Left-breast mammogram, cranio-caudal. 45 y/o patient.
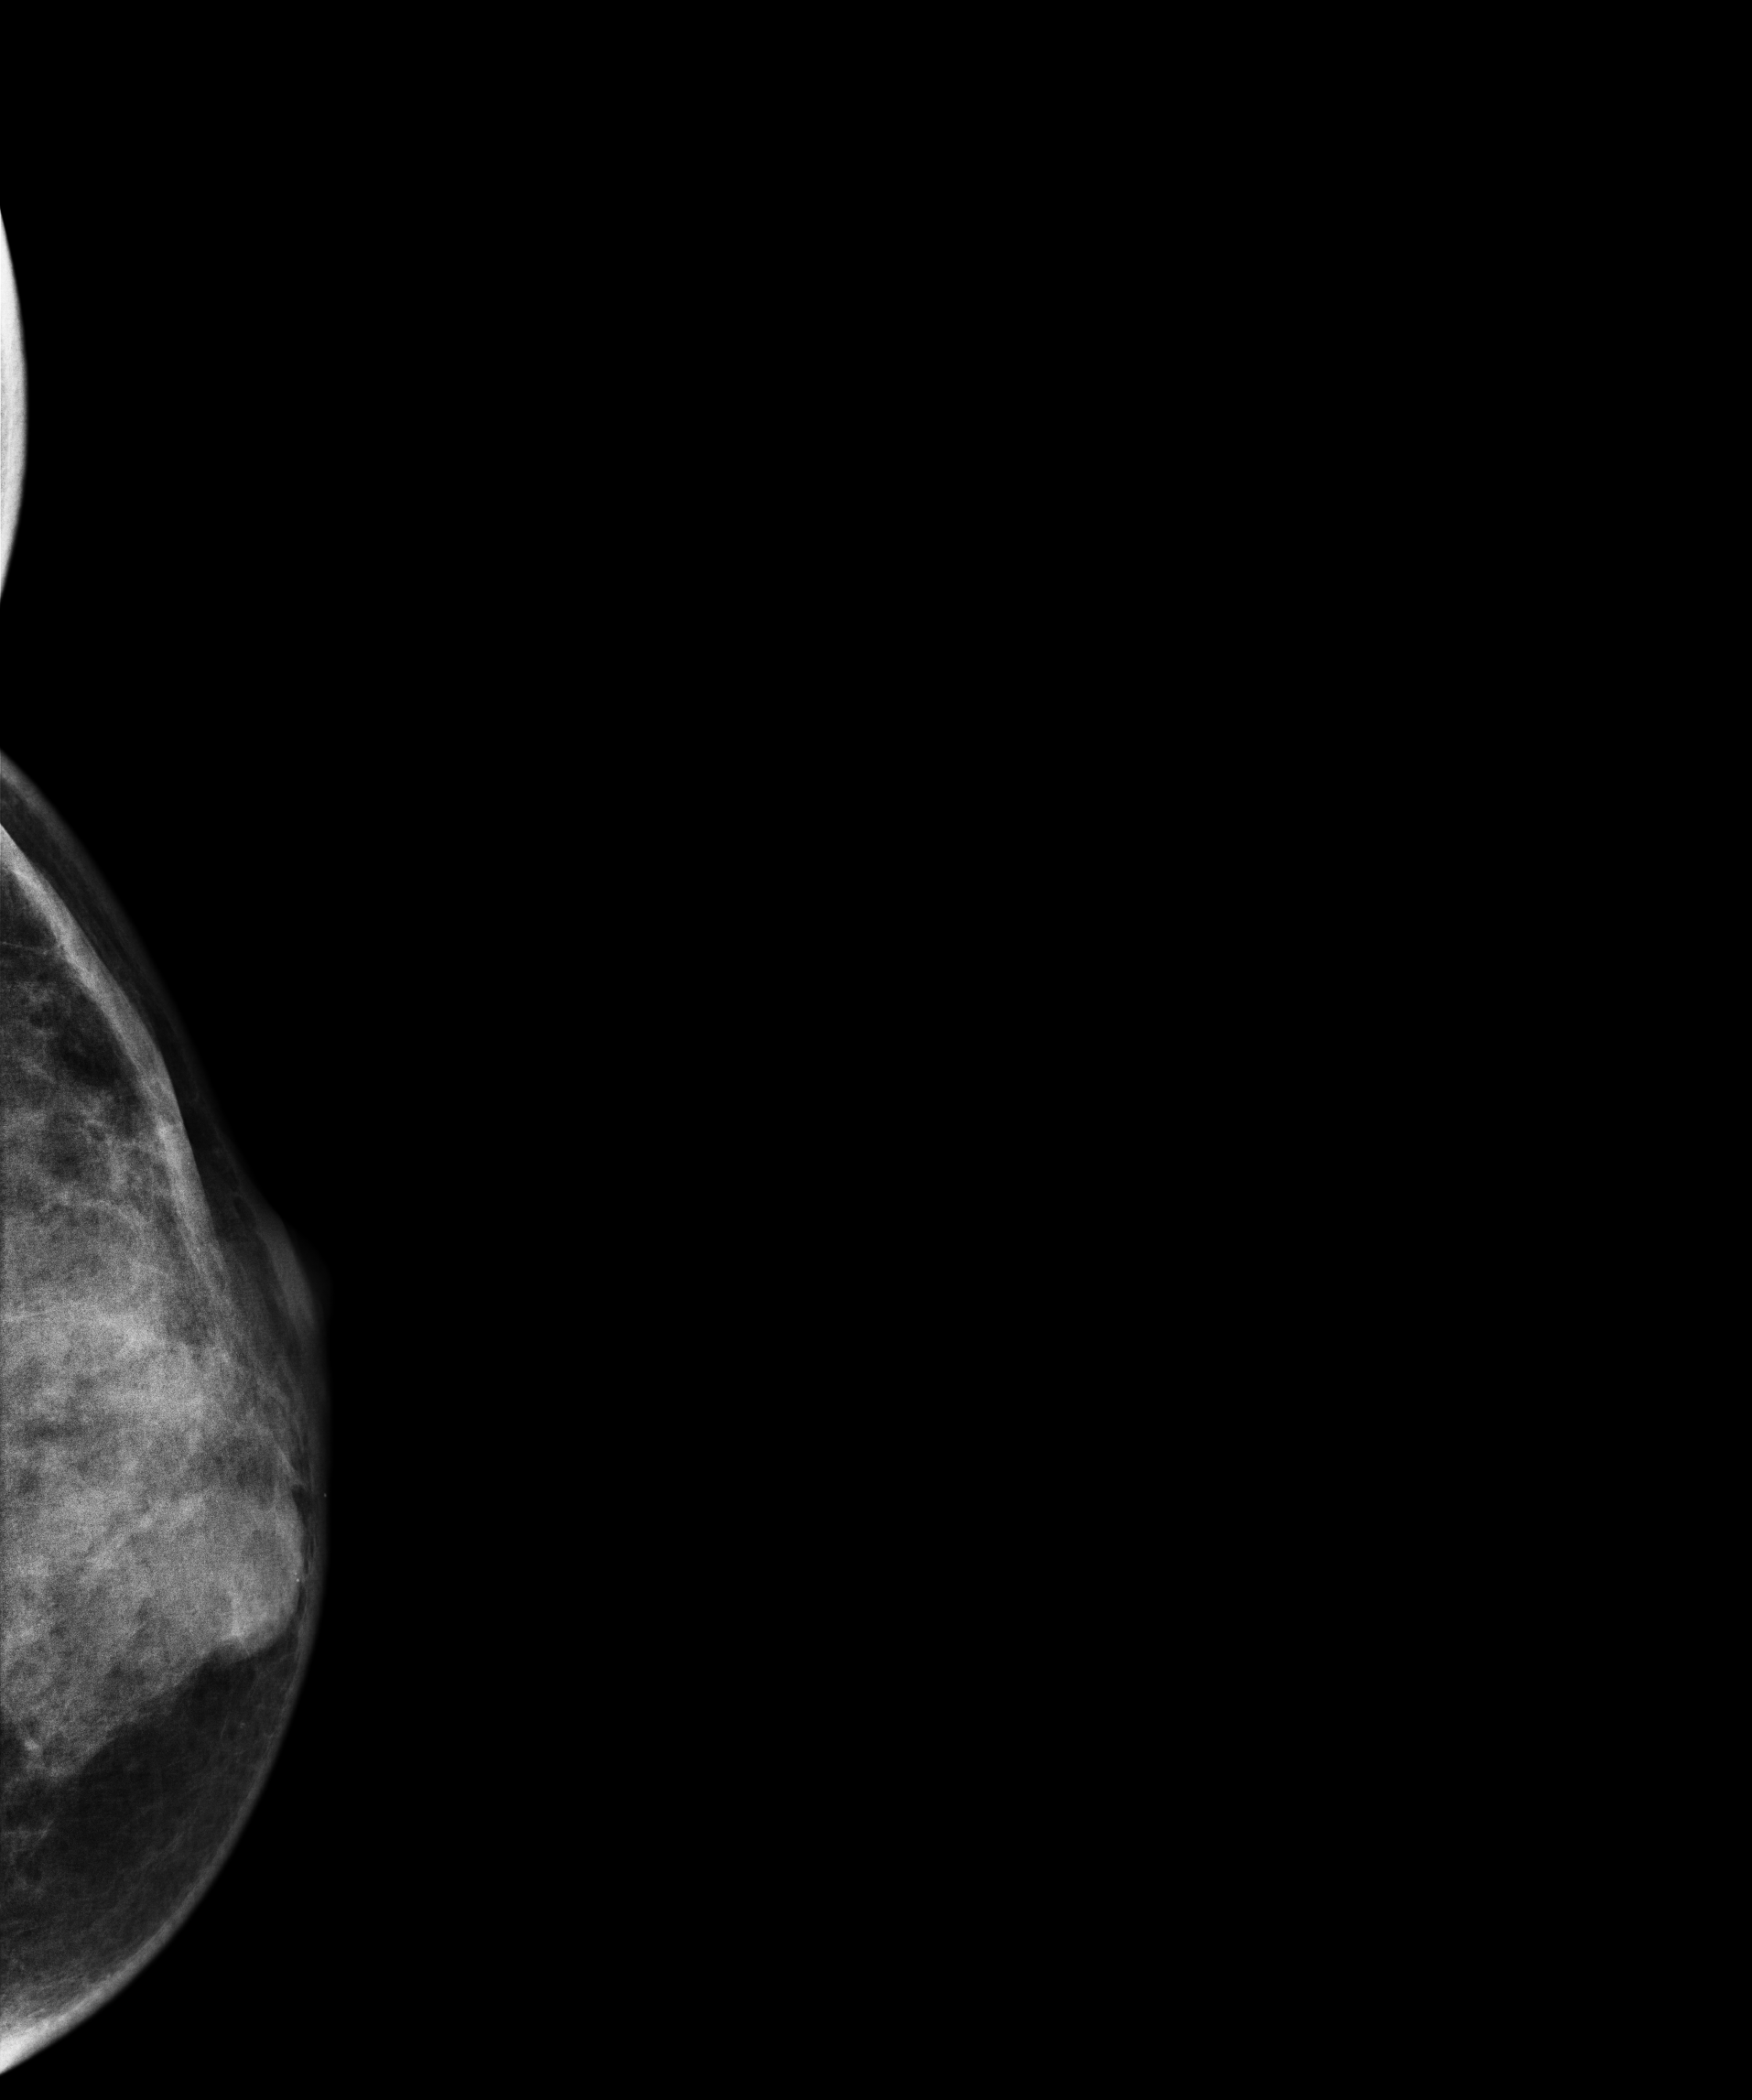
This breast has a mass, pathology-confirmed benign.